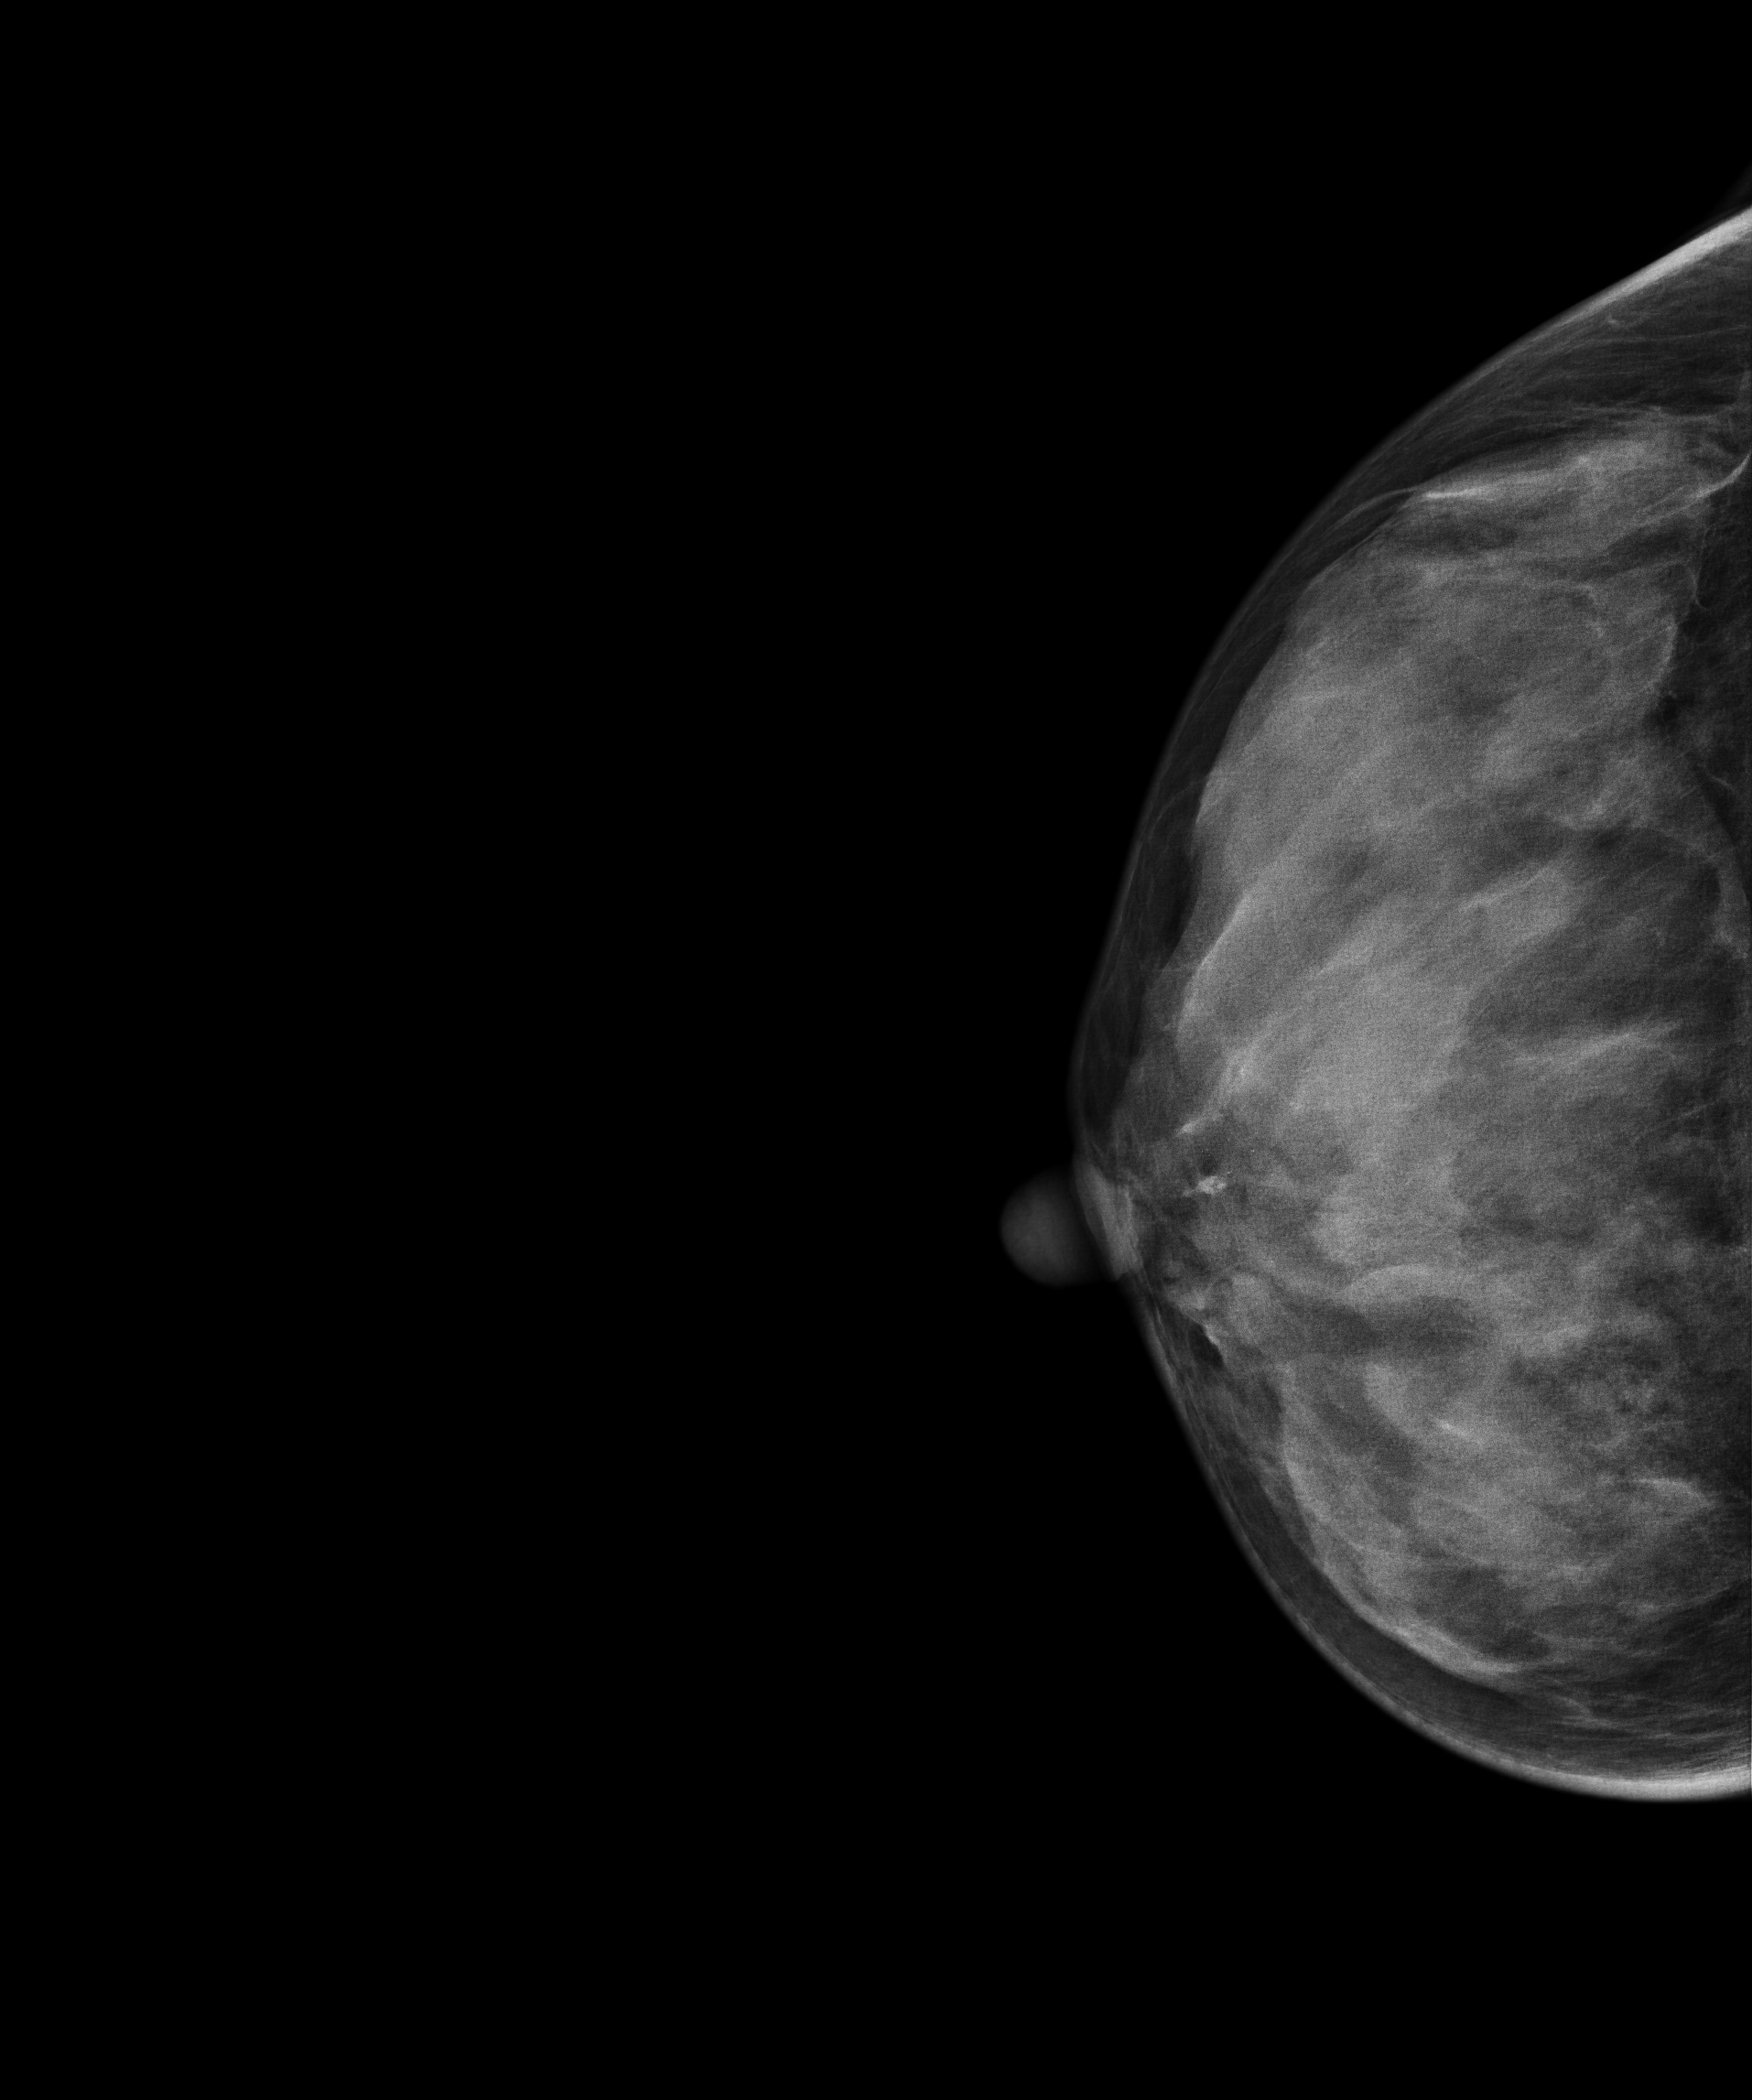
Right-breast mammogram, CC. 39-year-old patient.
Contralateral breast — no documented abnormality on this side.